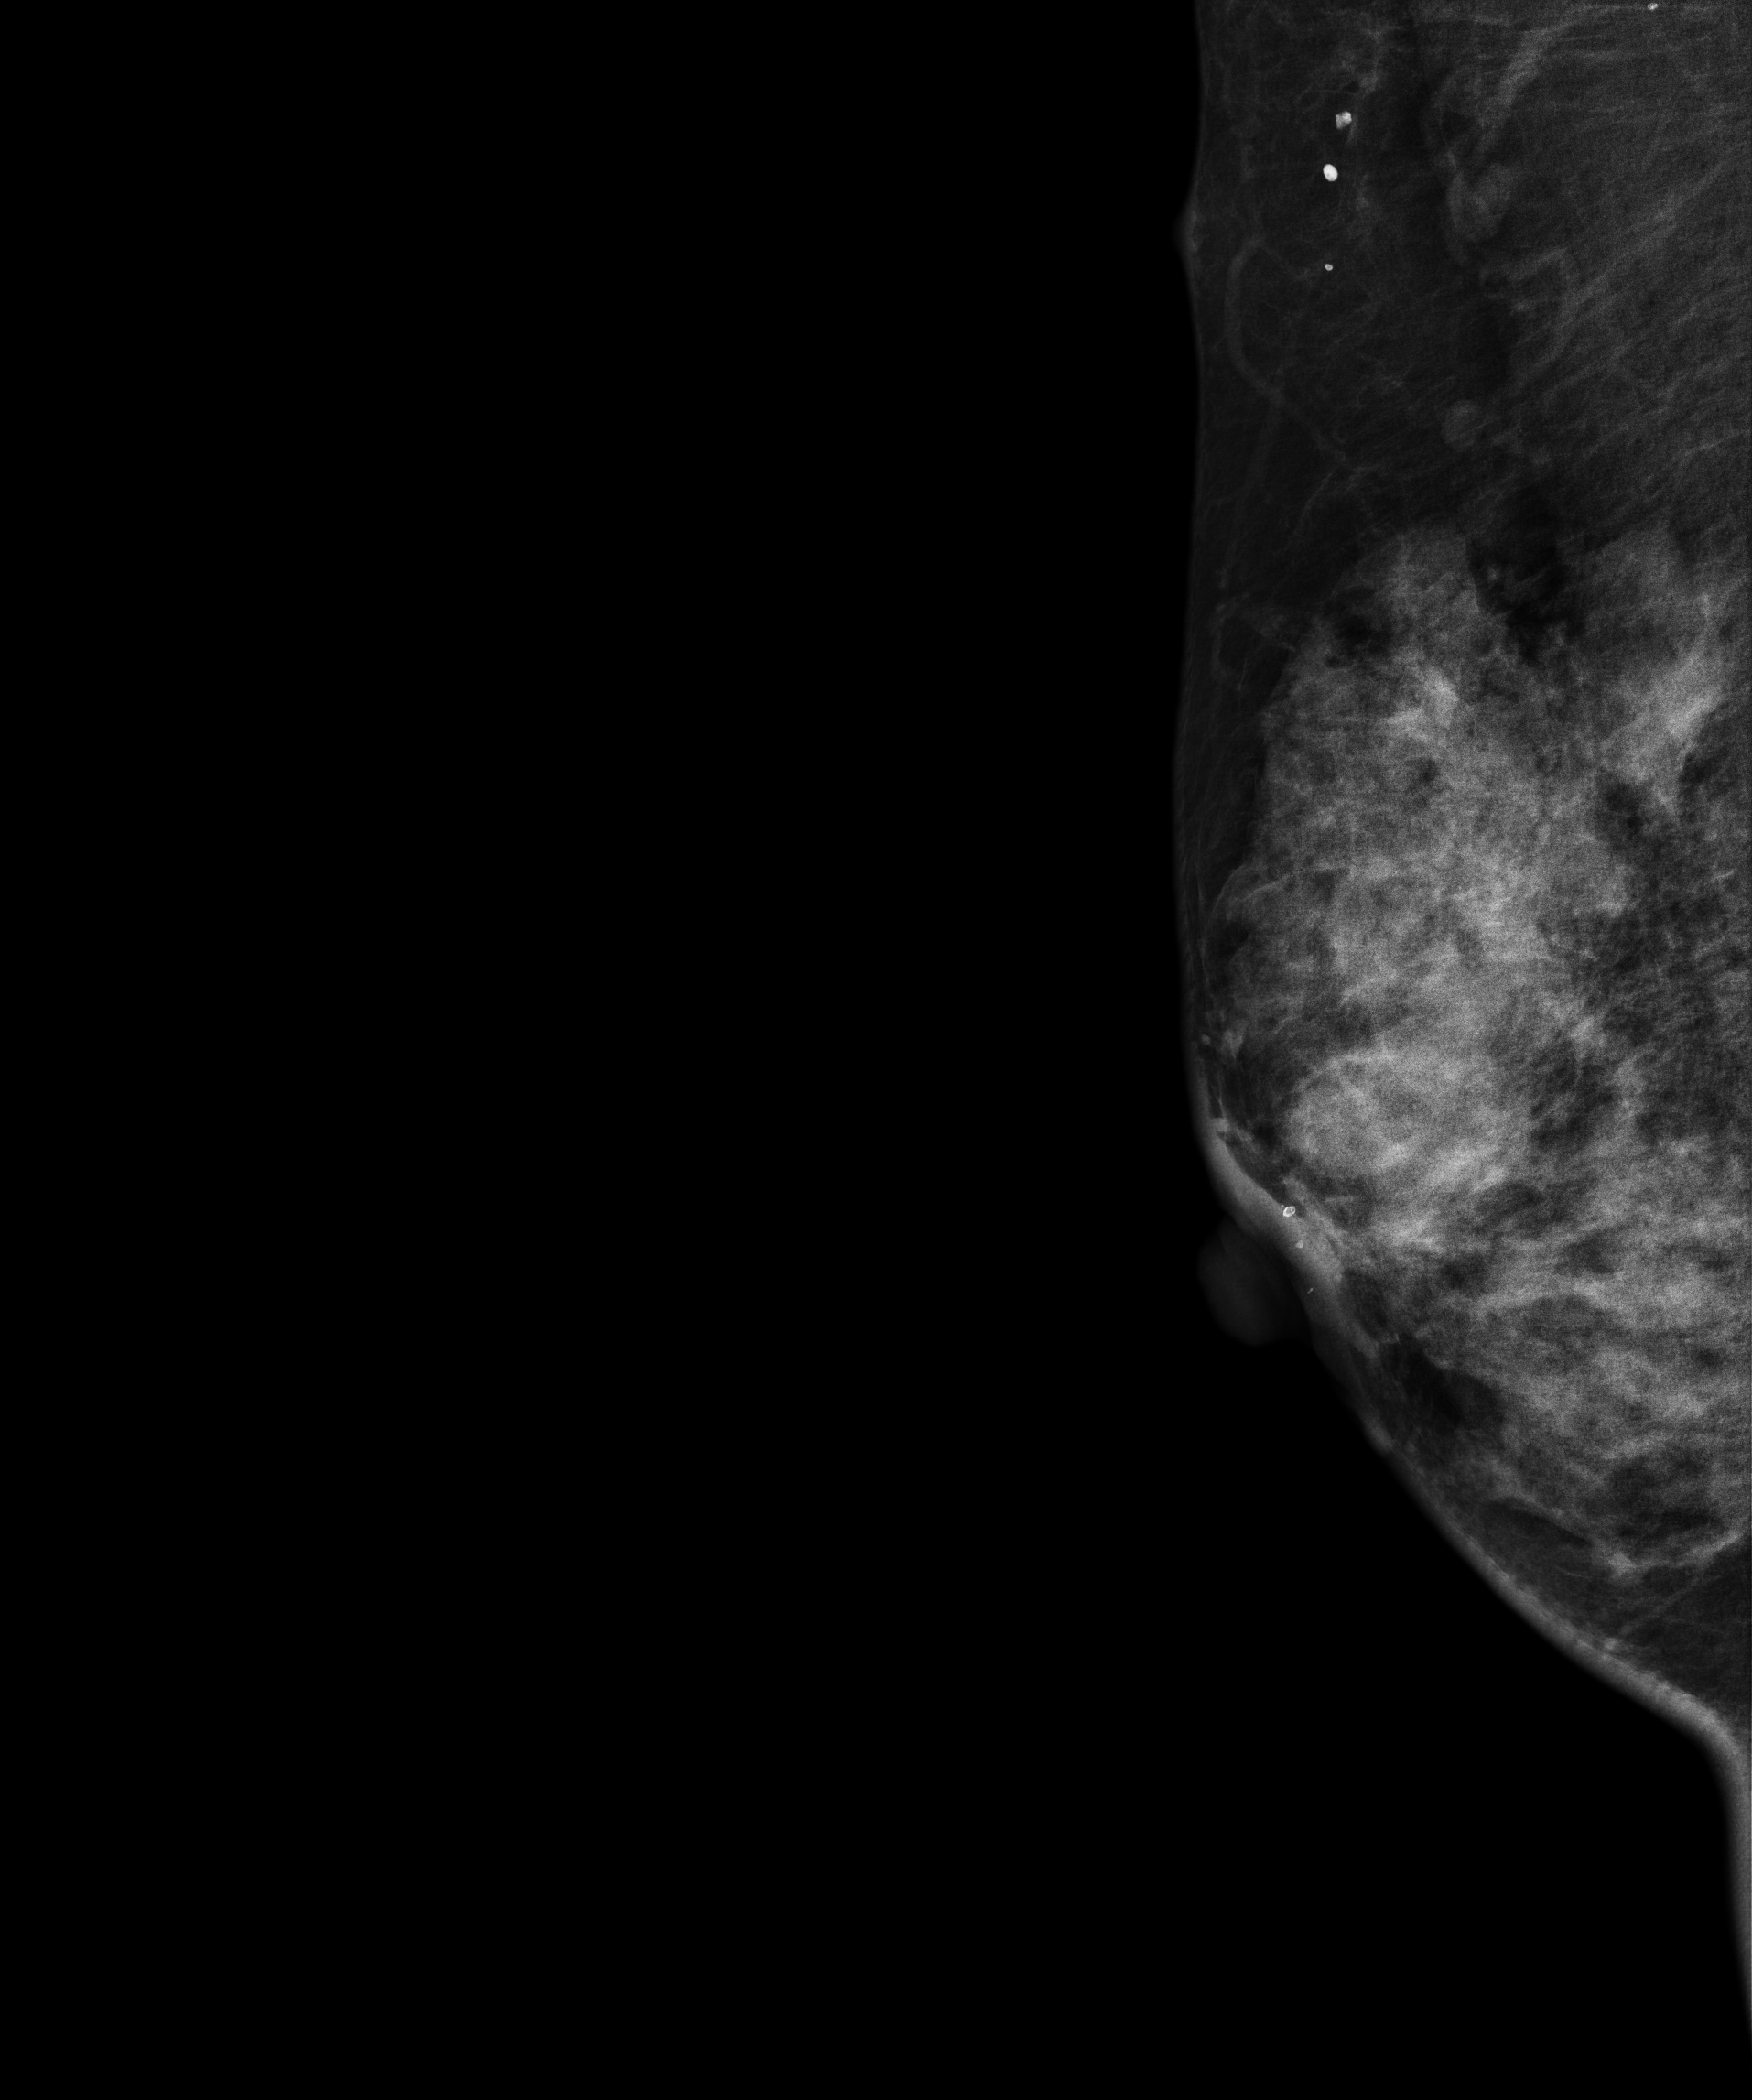
MLO mammogram of the right breast. 43-year-old patient.
This breast has a mass, histologically confirmed malignant. Molecular subtype: HER2-enriched.